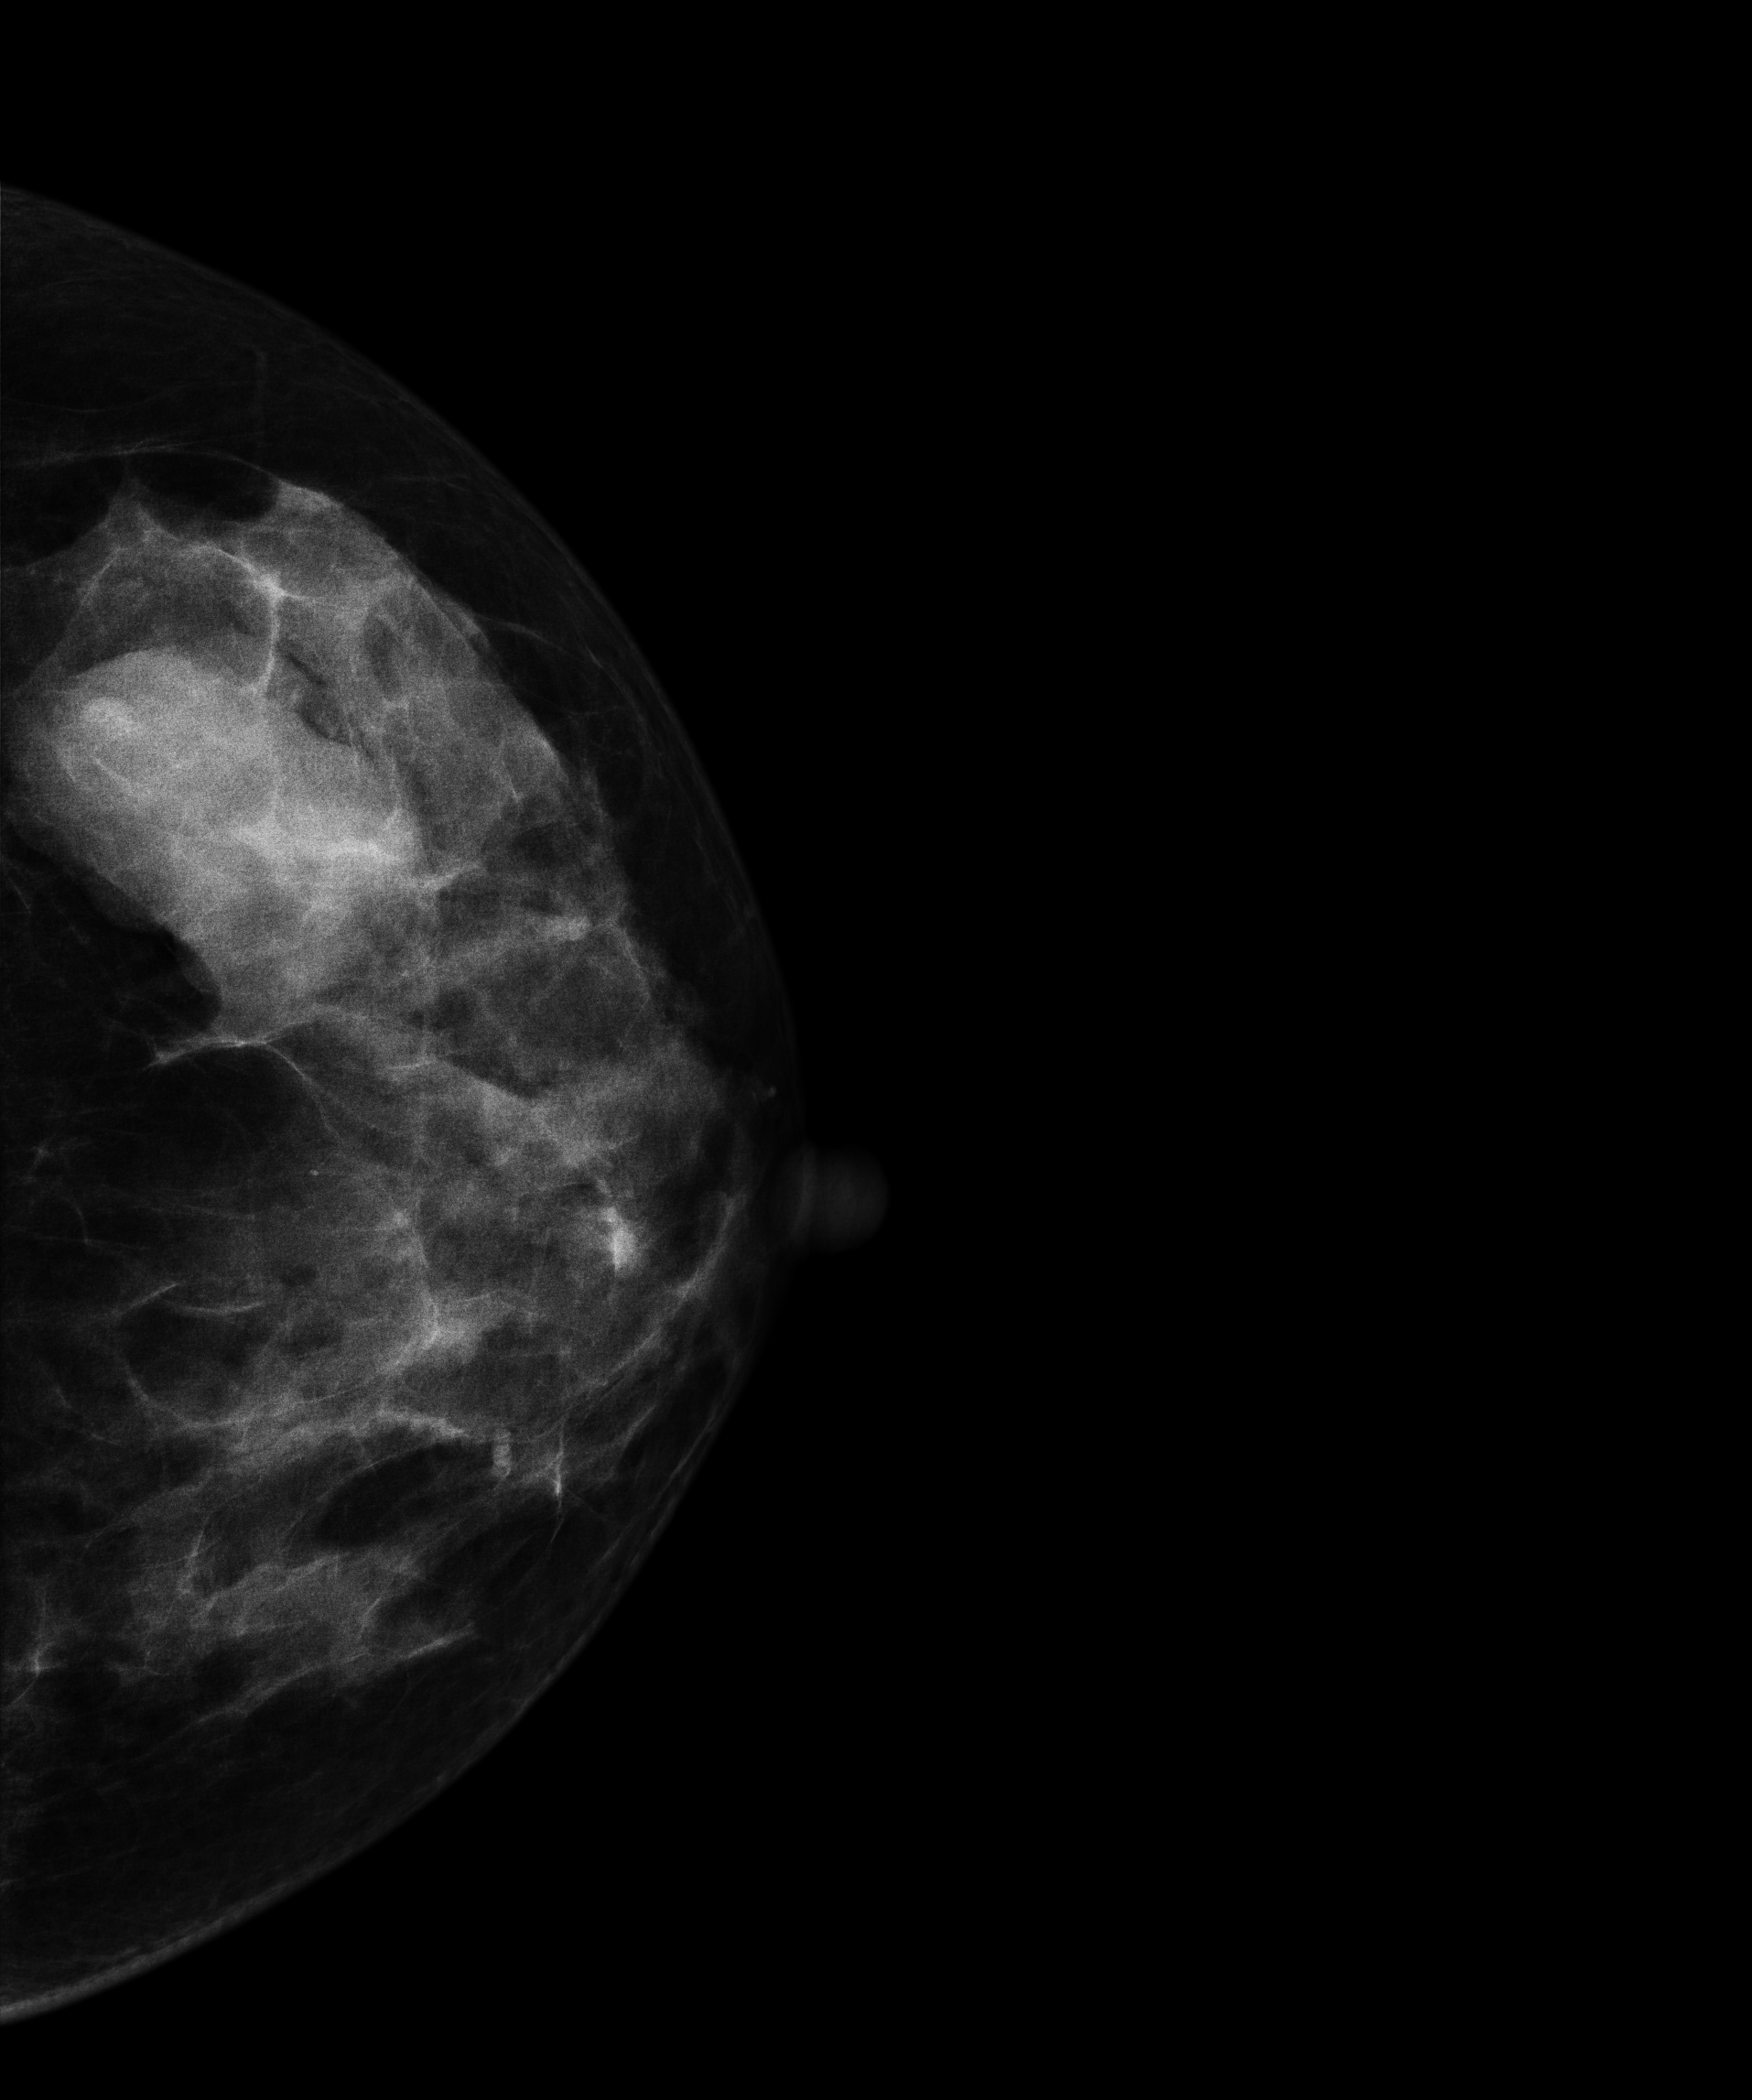
Left-breast mammogram, CC. 50-year-old patient.
This breast has a mass, biopsy-proven benign.